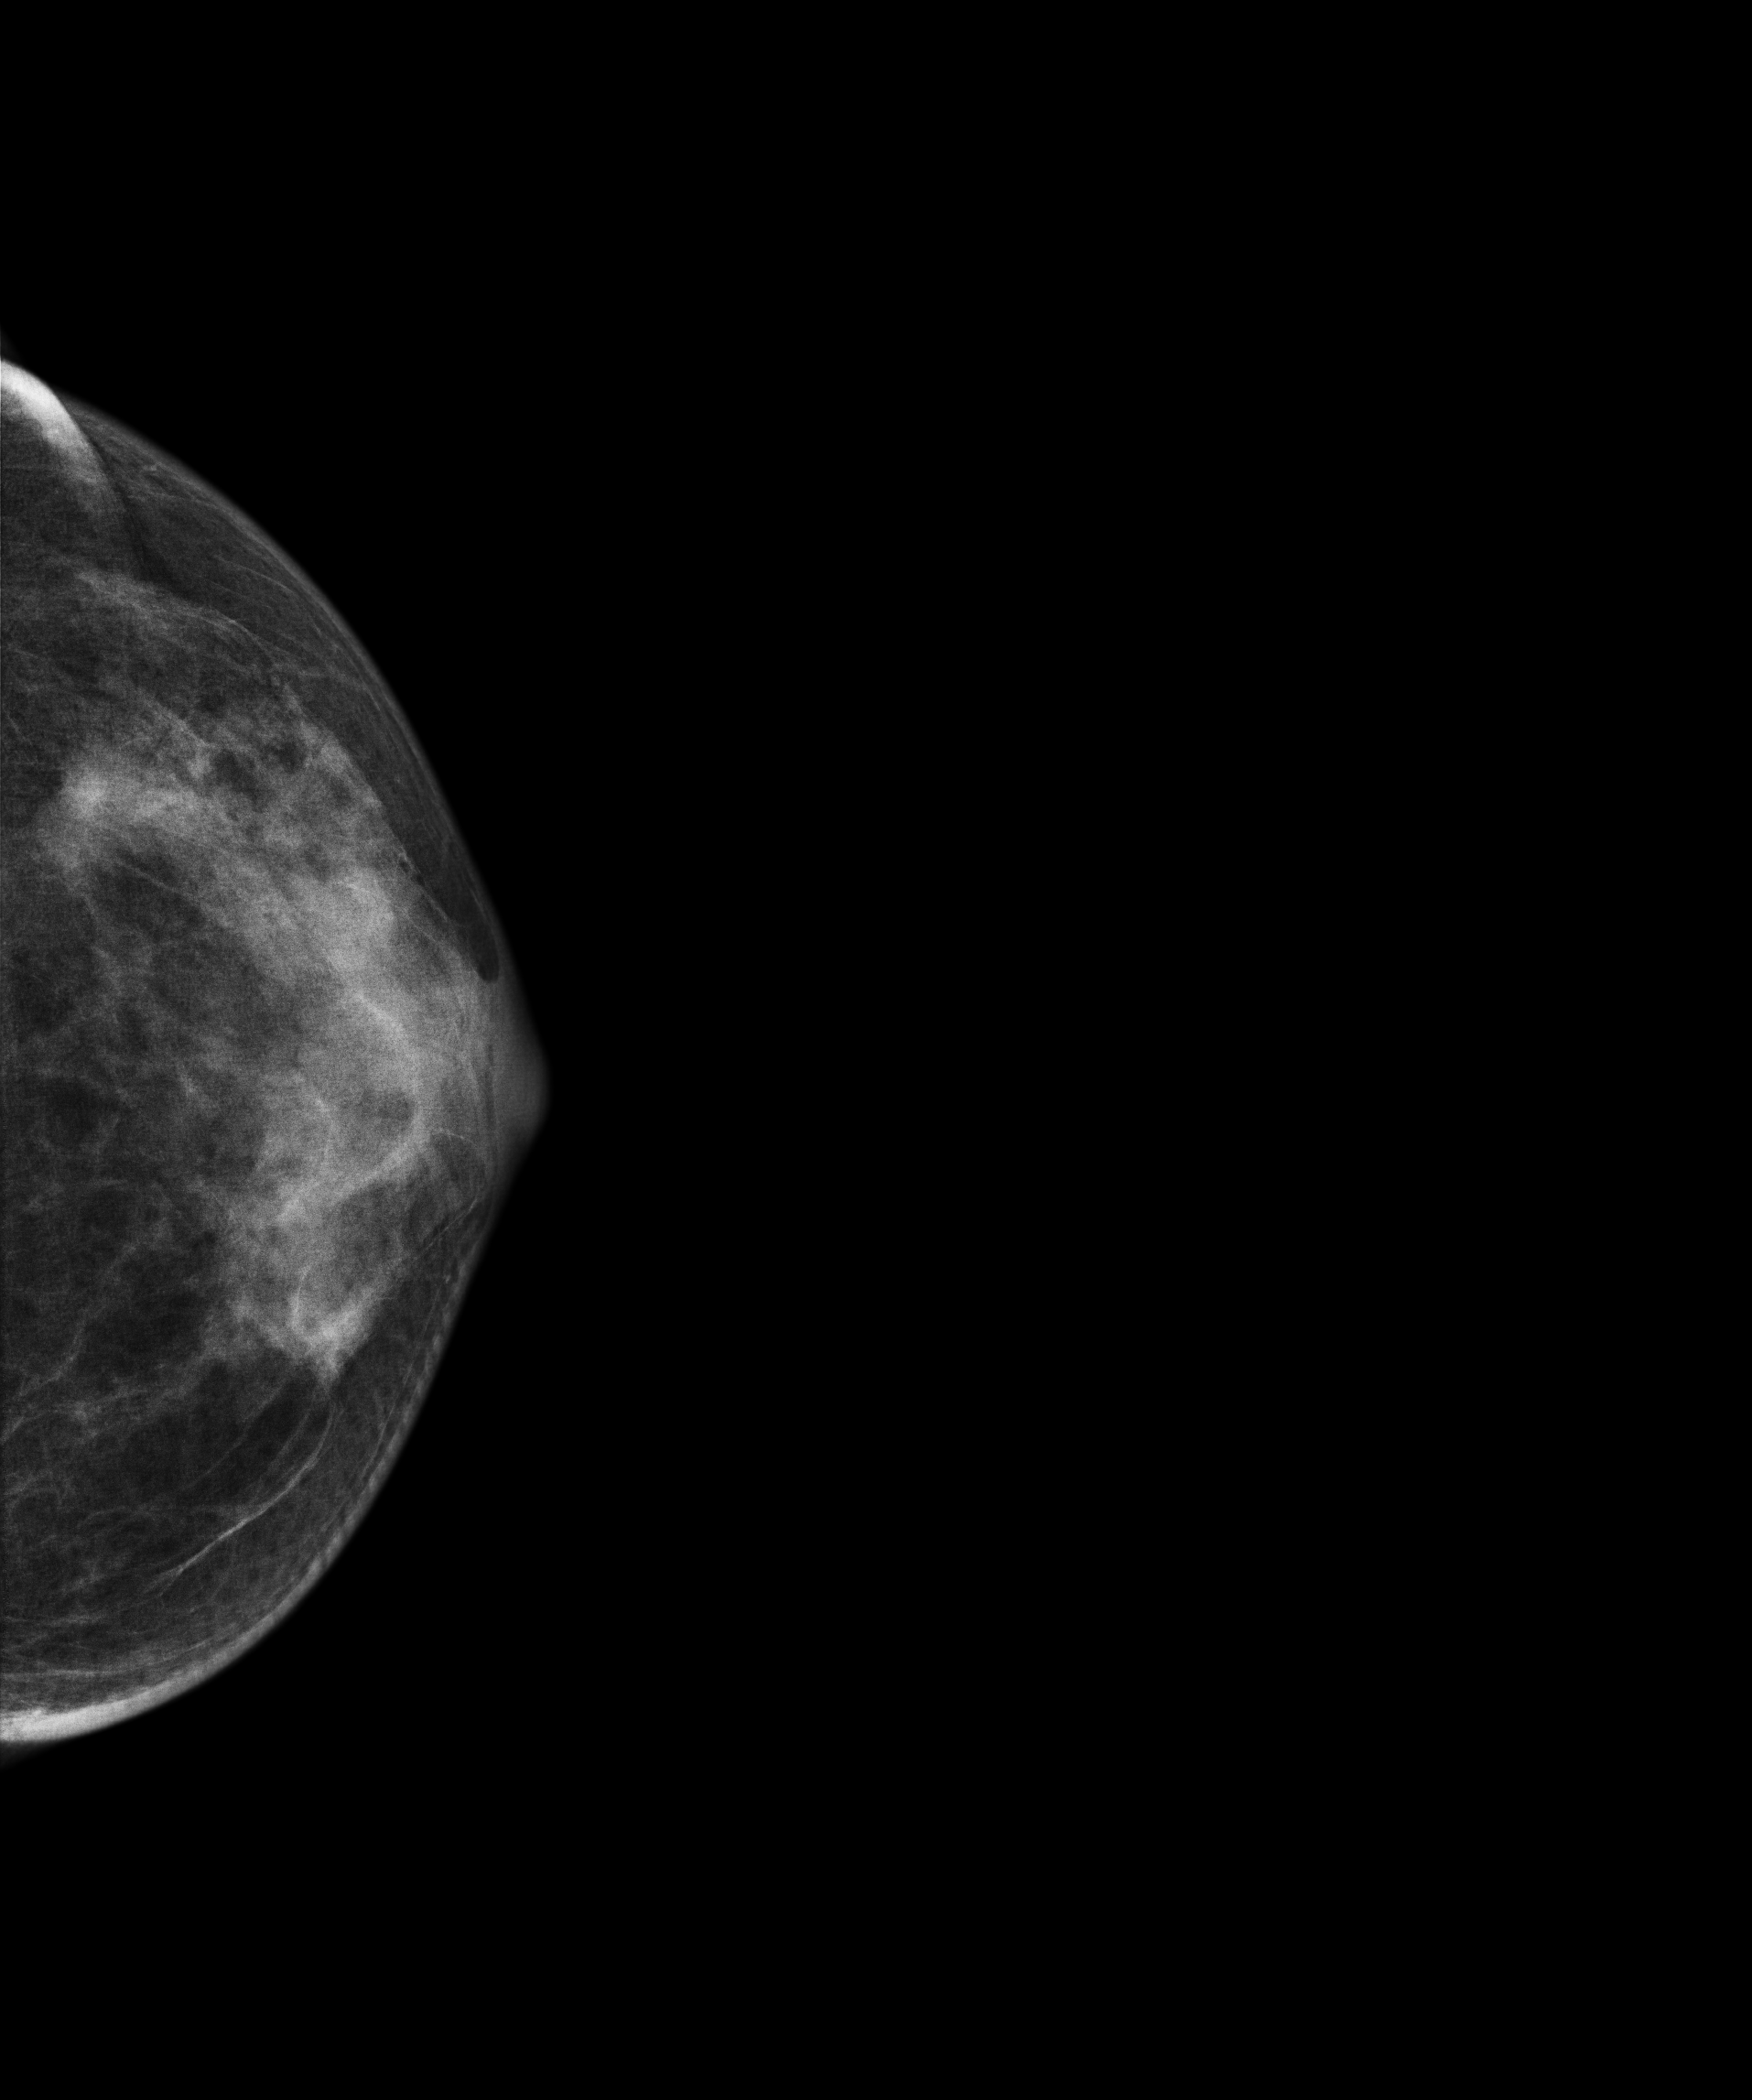
Digital mammography. Left breast, CC projection. 43-year-old patient.
This breast has a mass, biopsy-proven malignant. Molecular subtype: luminal A.